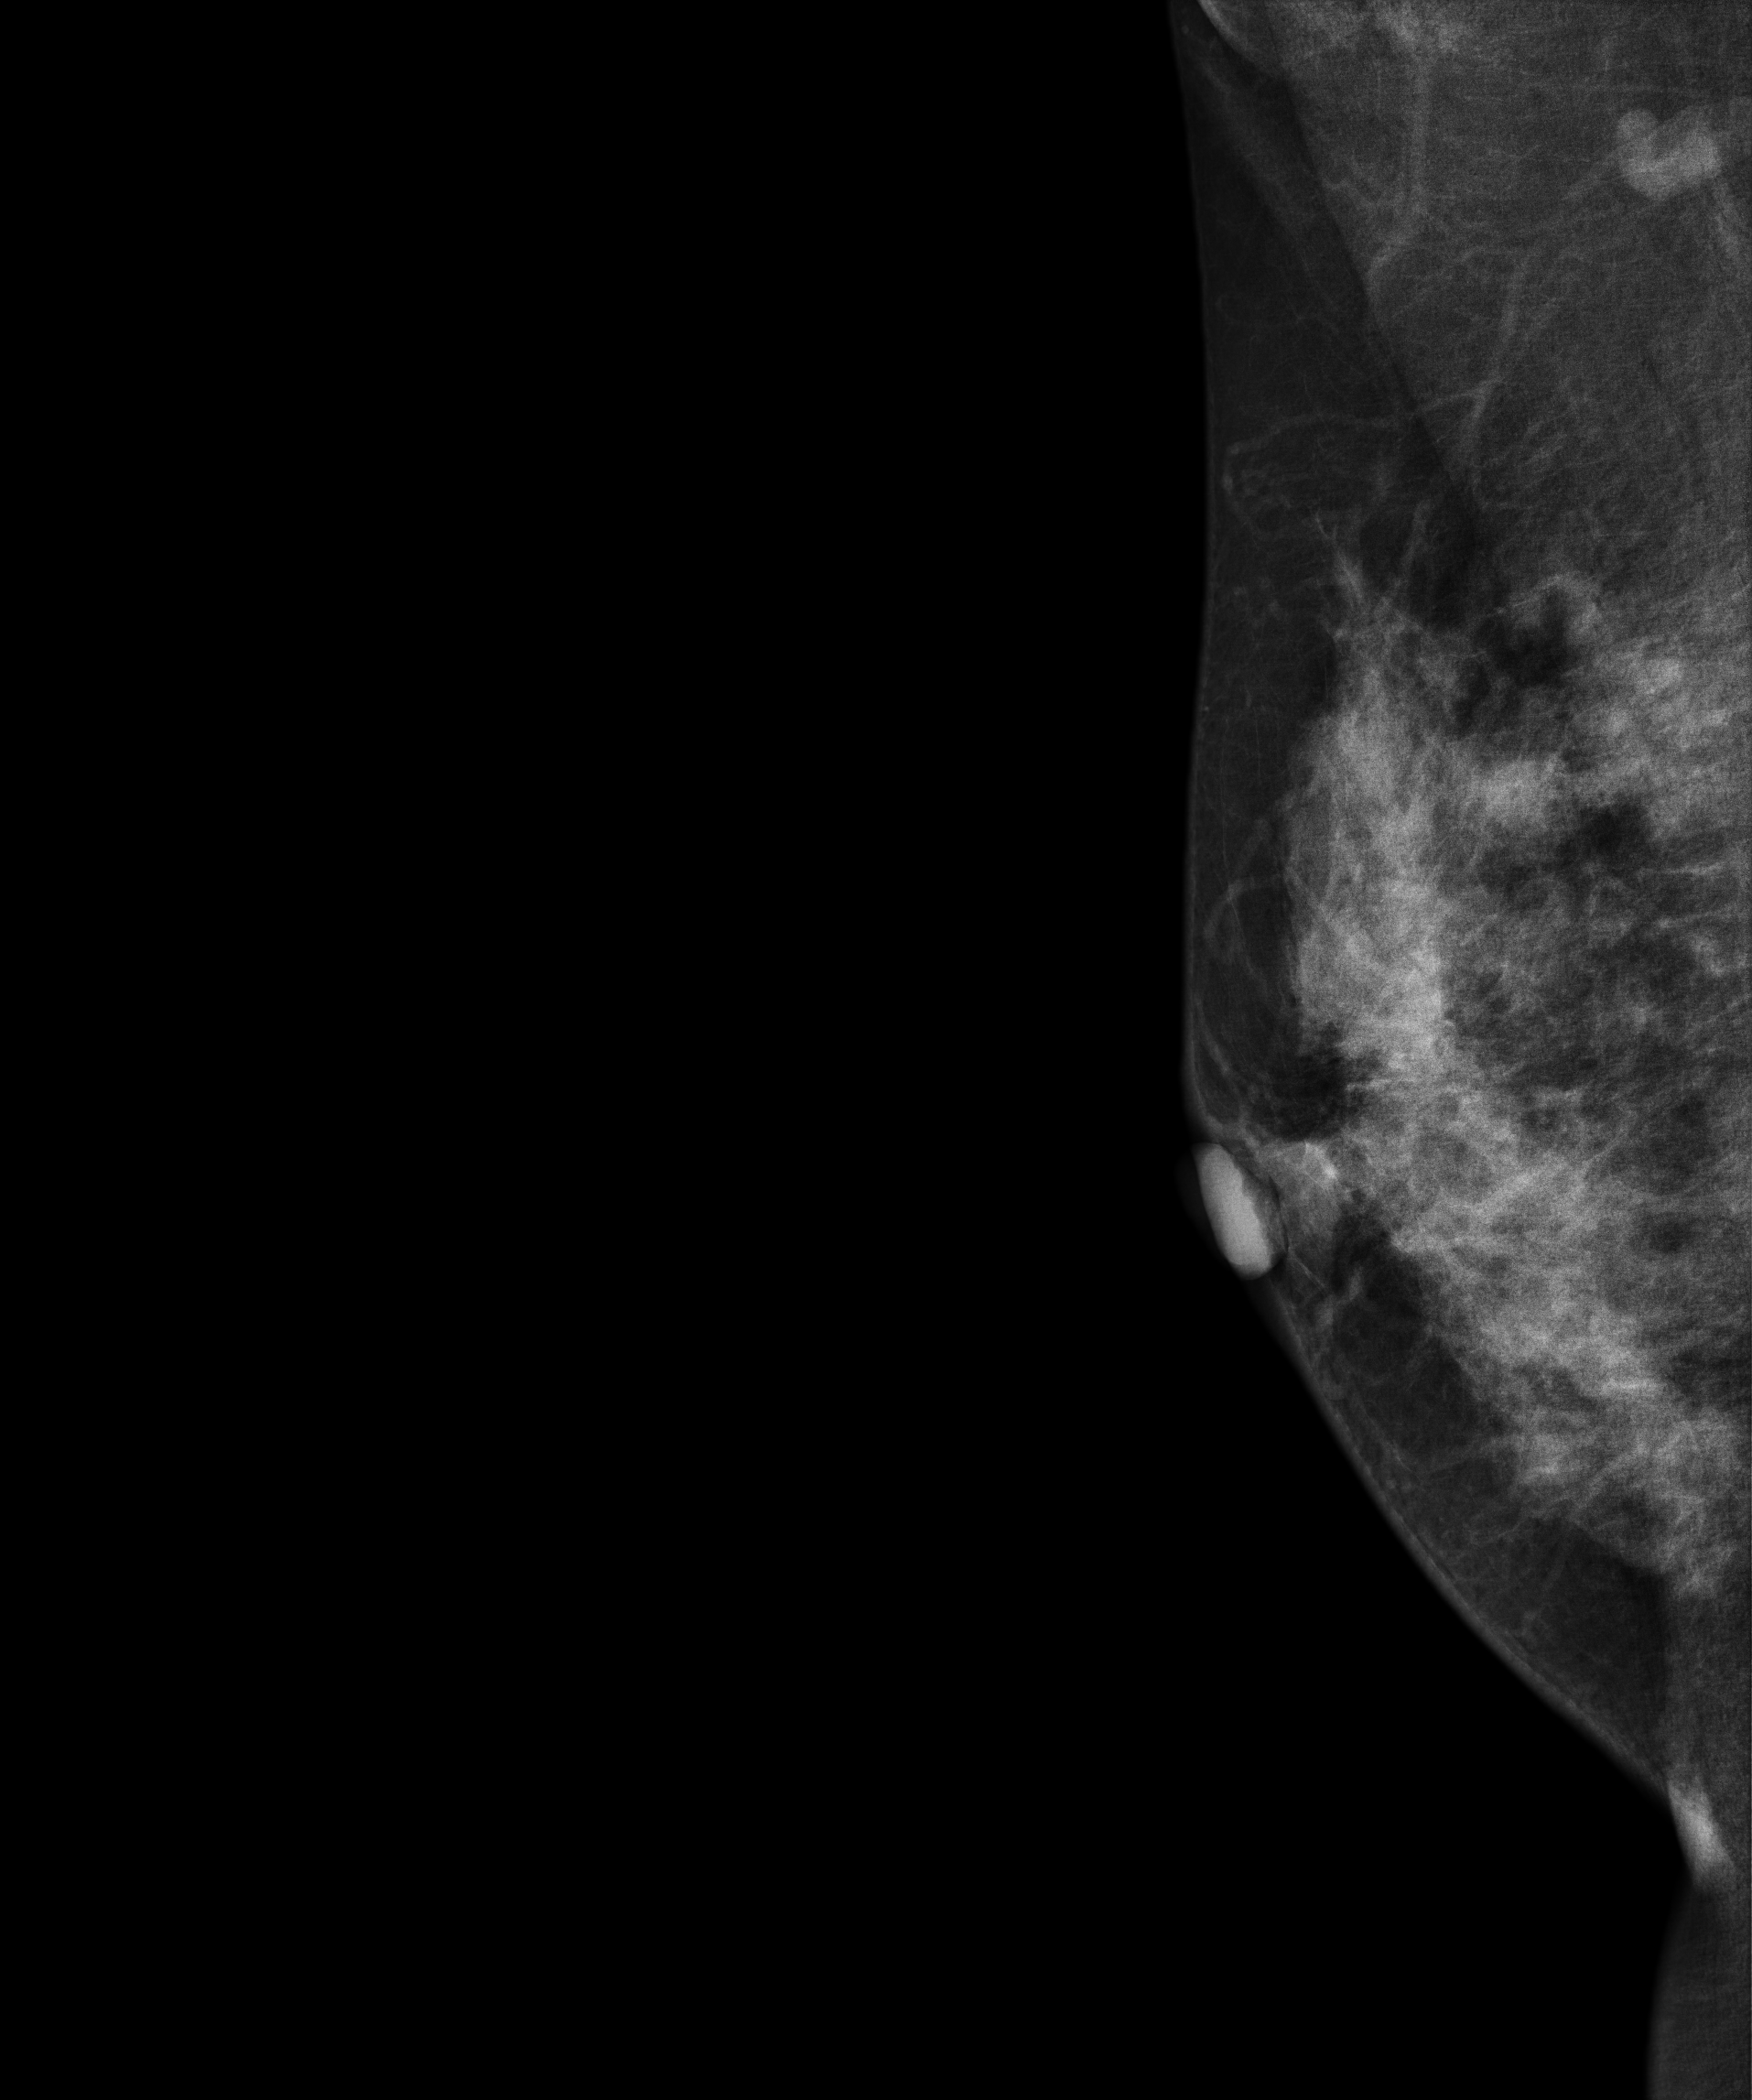
Right-breast mammogram, MLO. 46-year-old patient.
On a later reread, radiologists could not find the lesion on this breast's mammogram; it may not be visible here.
This breast has a mass, histologically confirmed malignant.